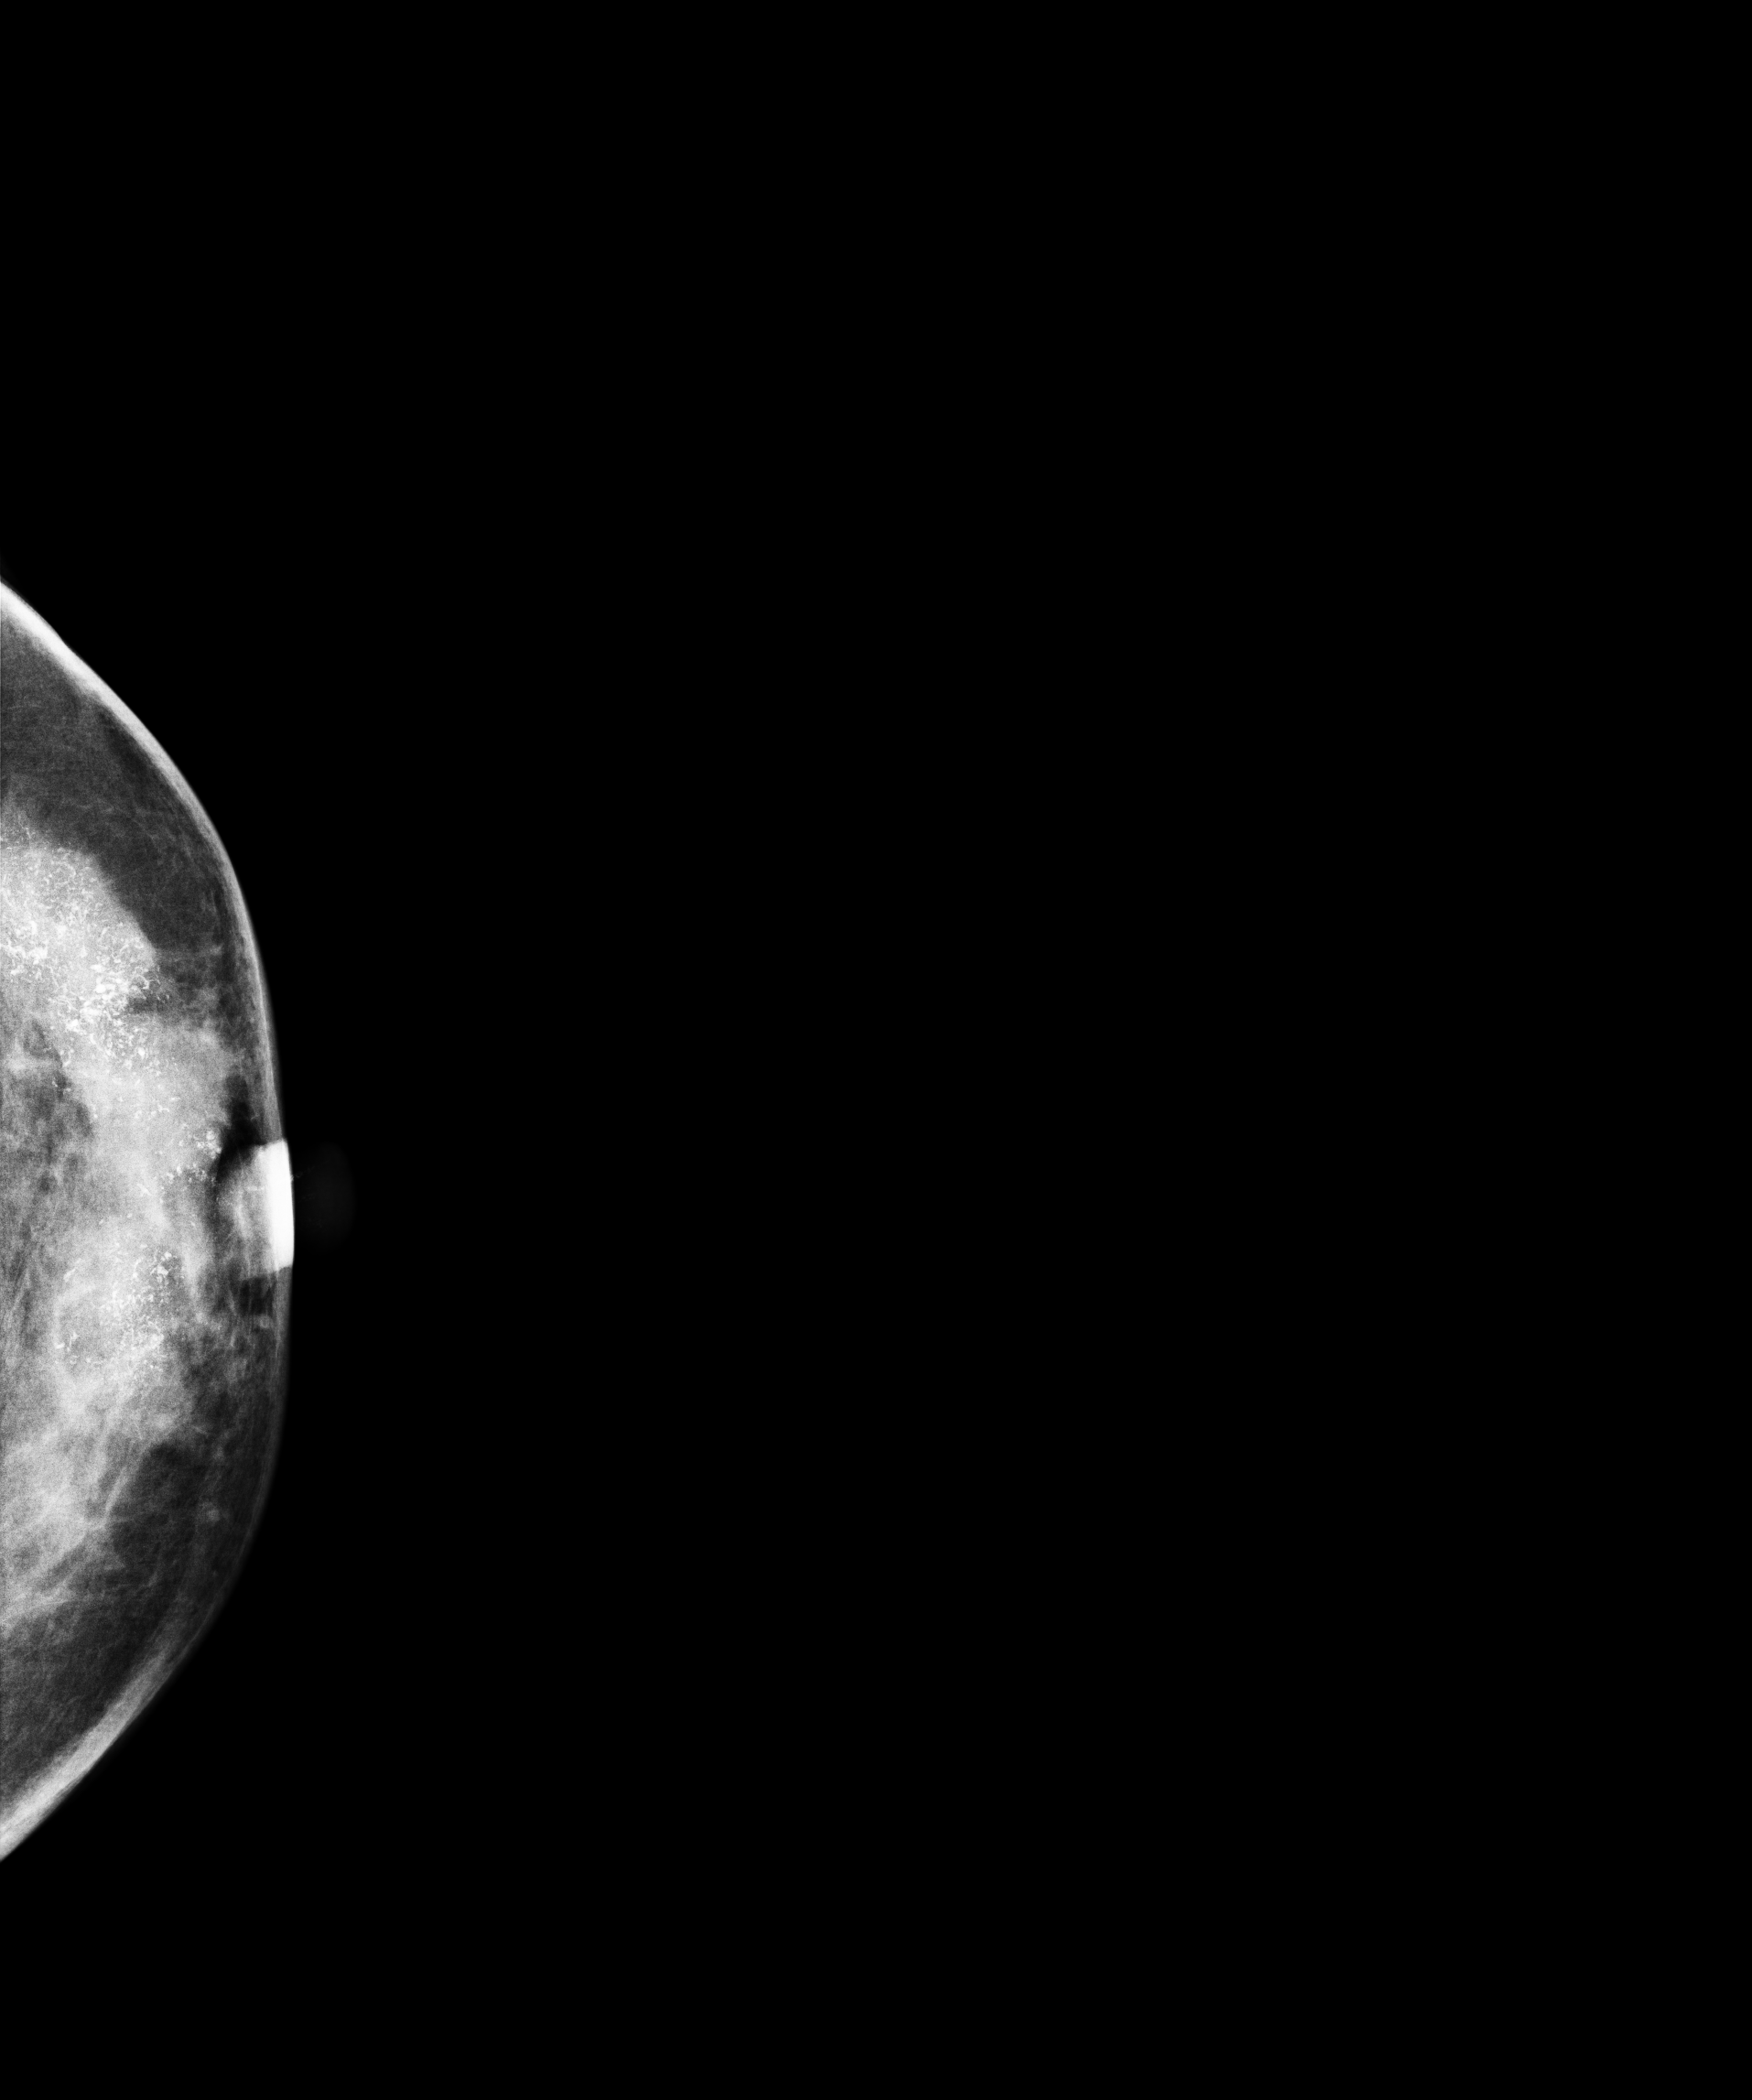
CC mammogram of the left breast. 54 y/o patient.
This breast has calcifications, biopsy-confirmed malignant. Molecular subtype: HER2-enriched.